Right-breast mammogram, medio-lateral oblique. 46 y/o patient.
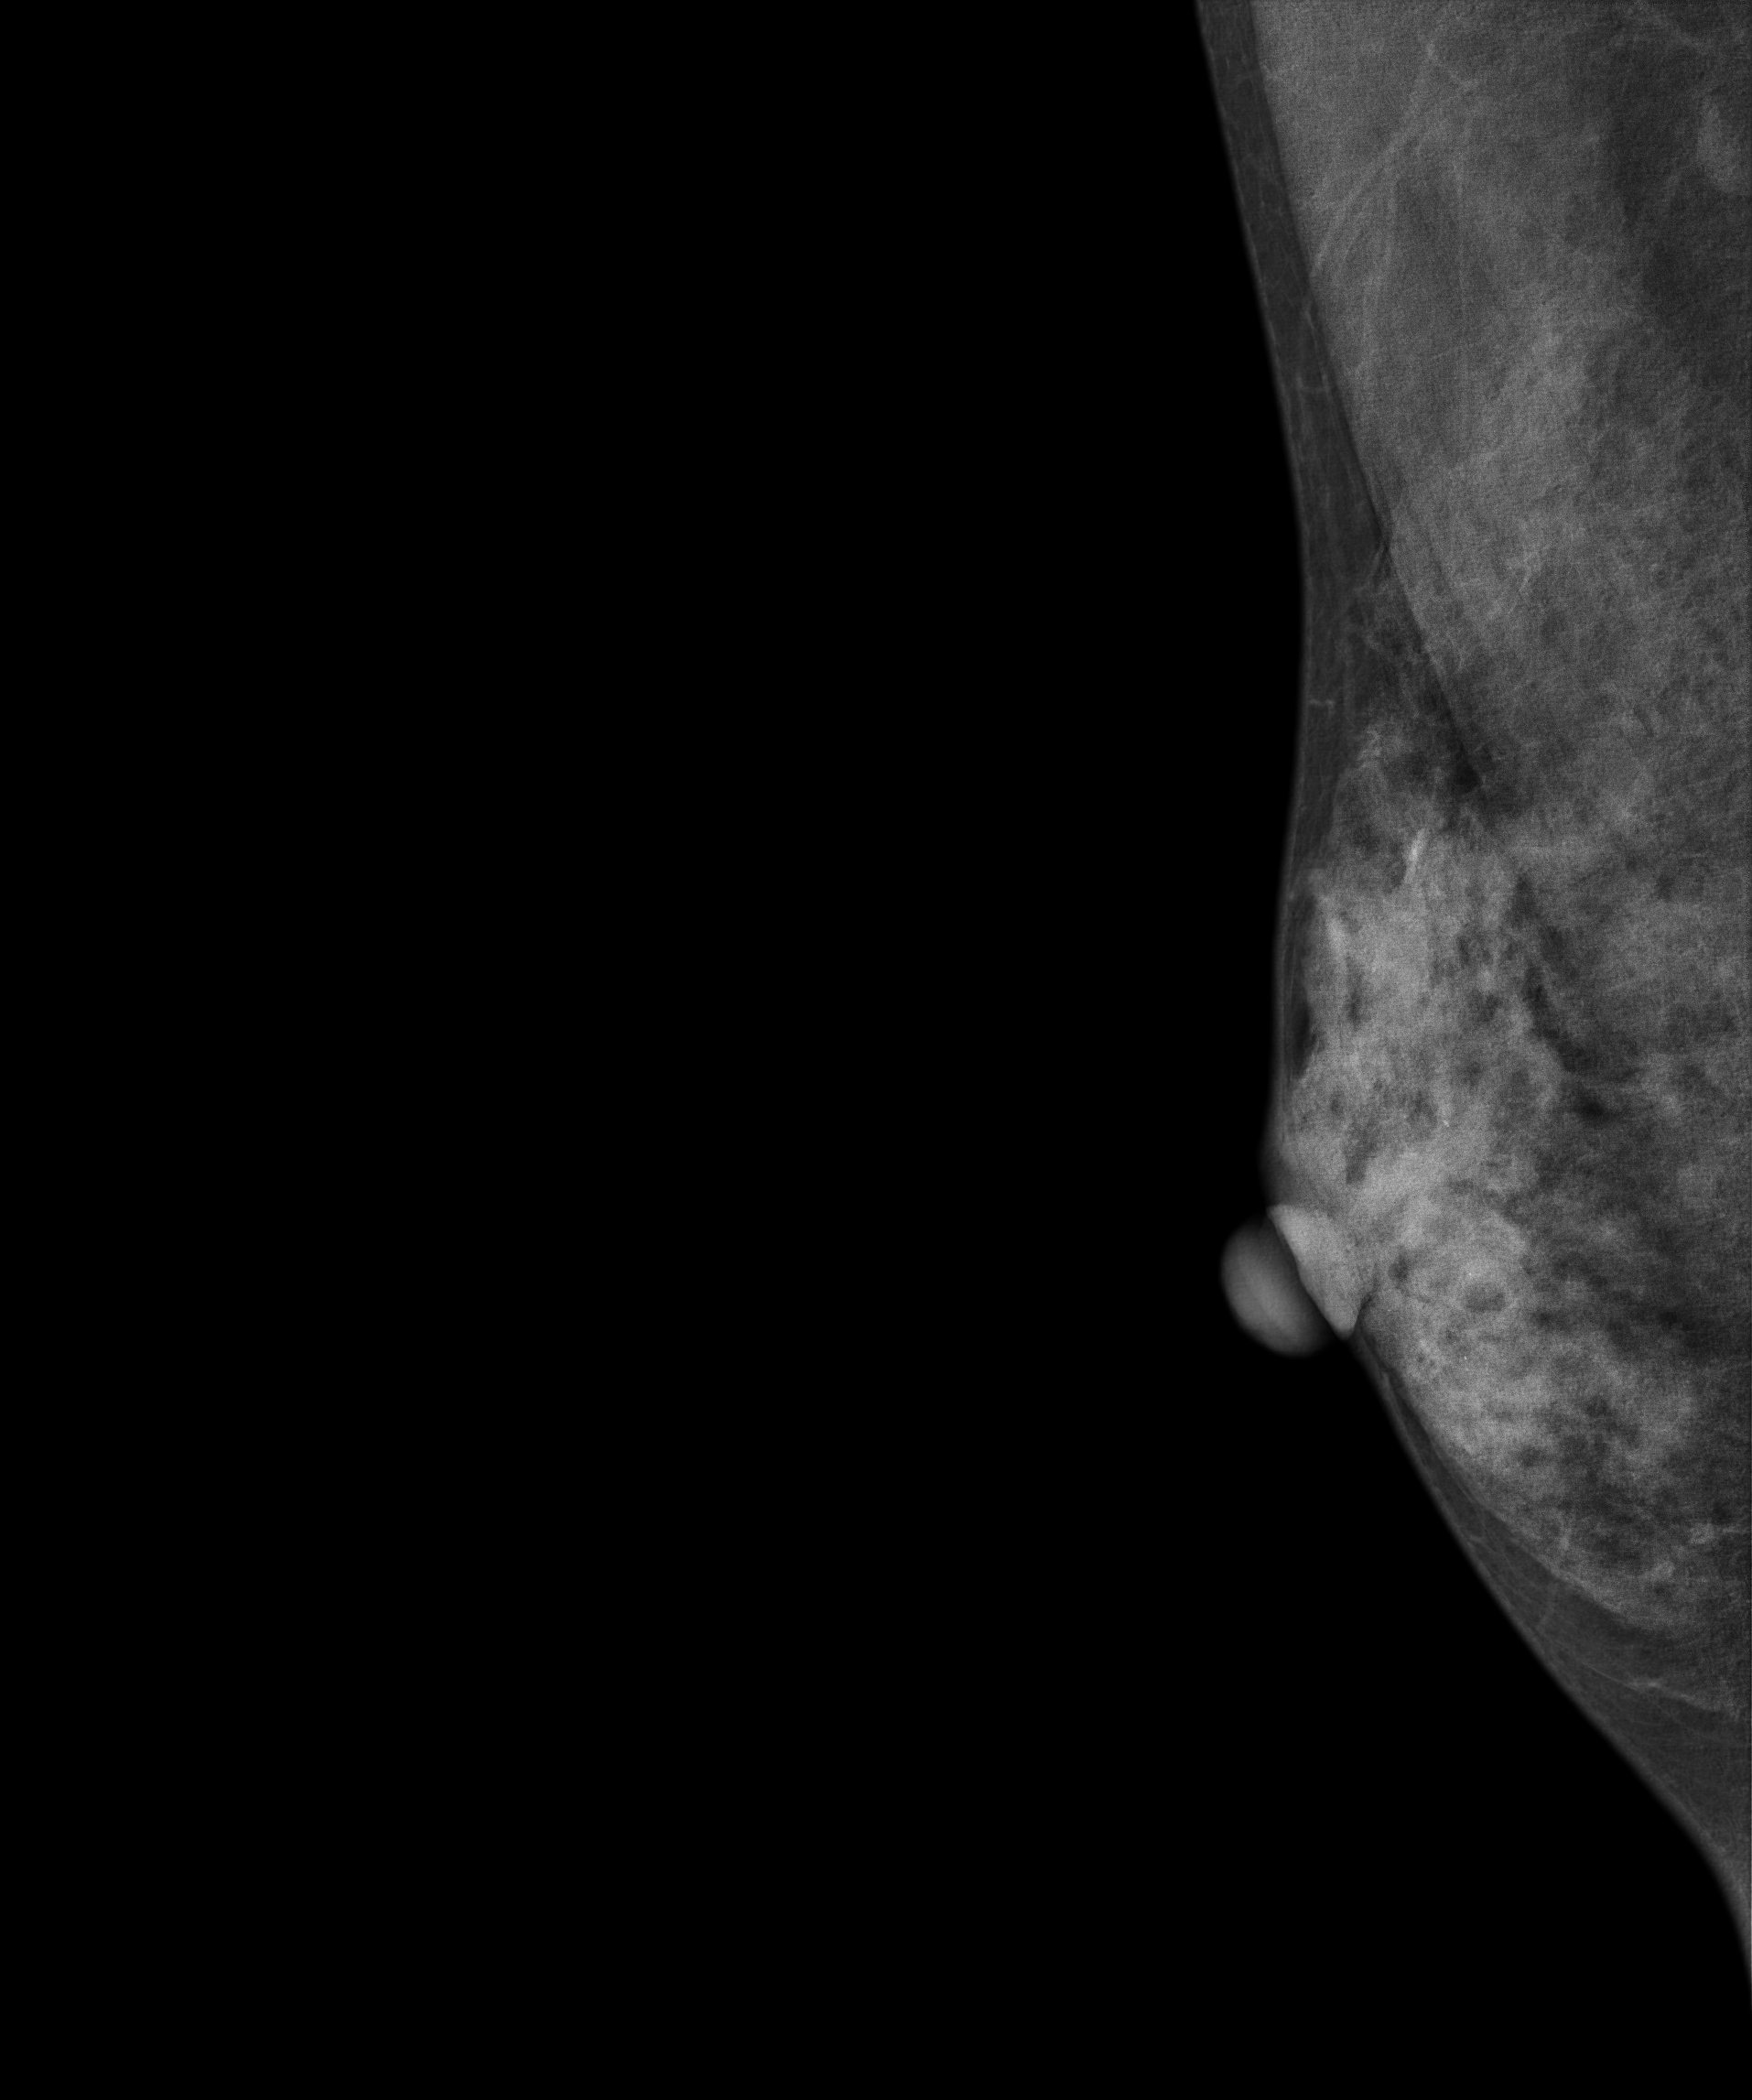
Contralateral breast — no documented abnormality on this side.